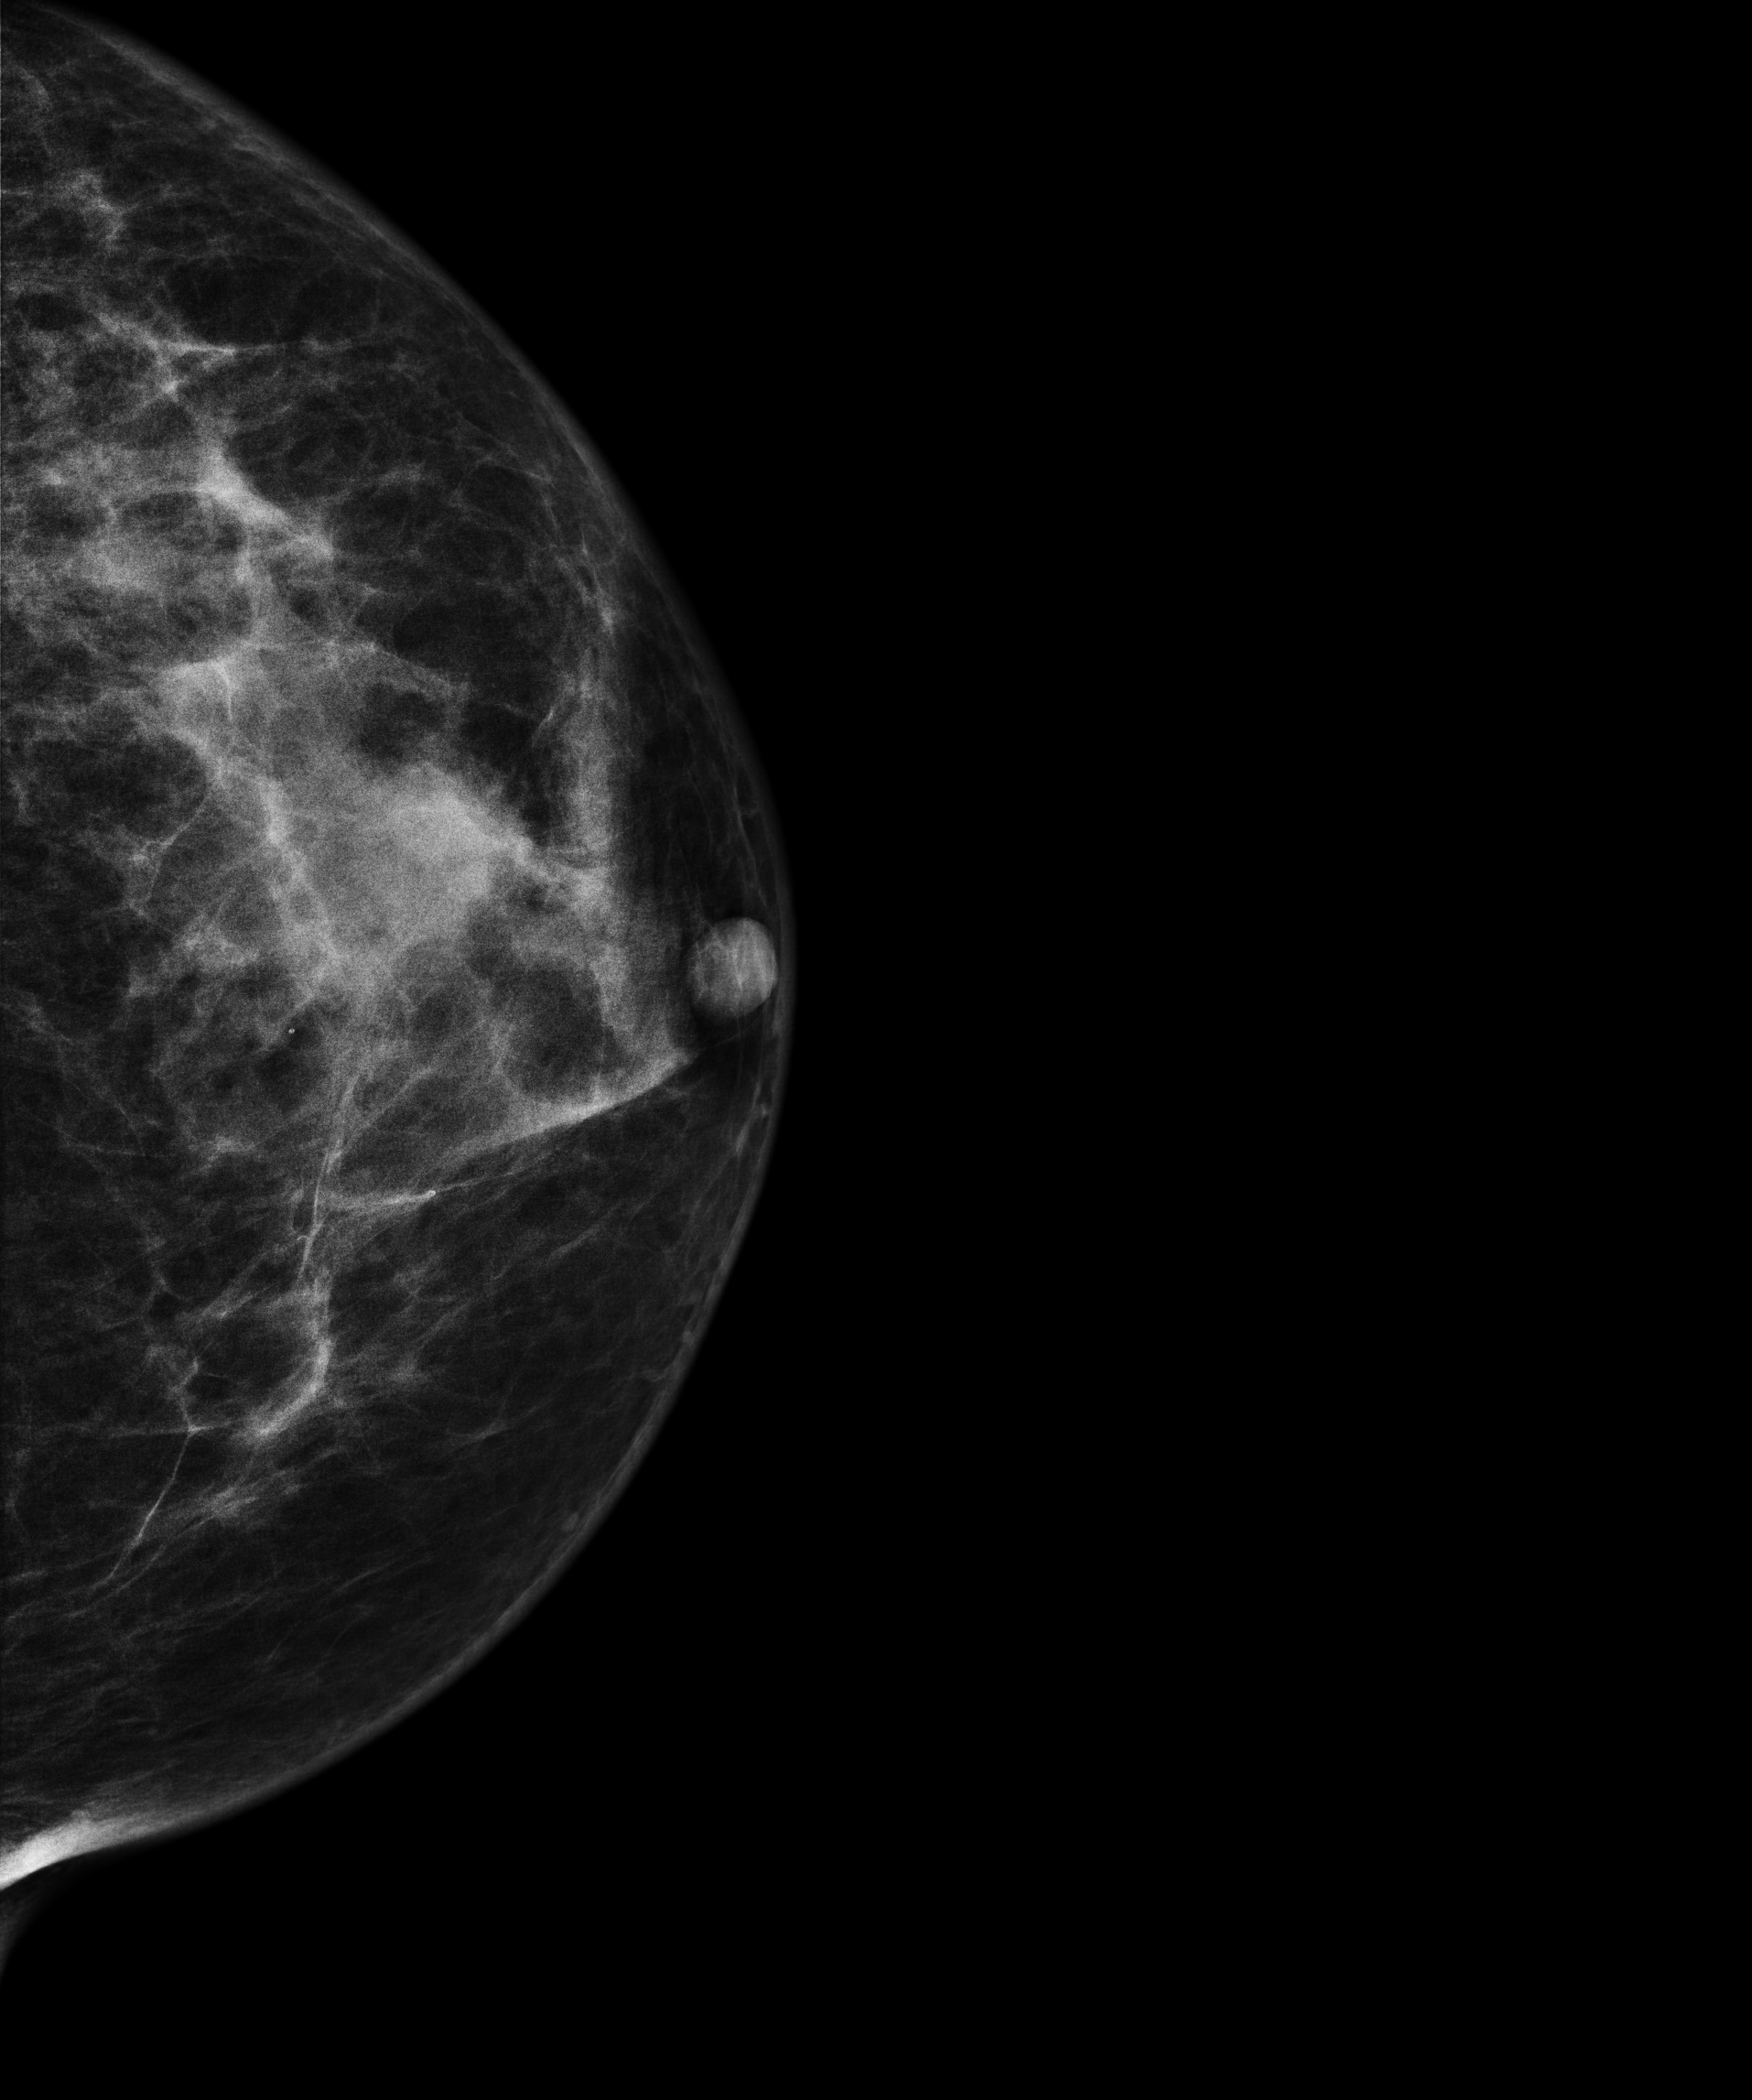
Mammogram, left breast, CC view. 73-year-old patient.
This breast has a mass, biopsy-proven malignant.